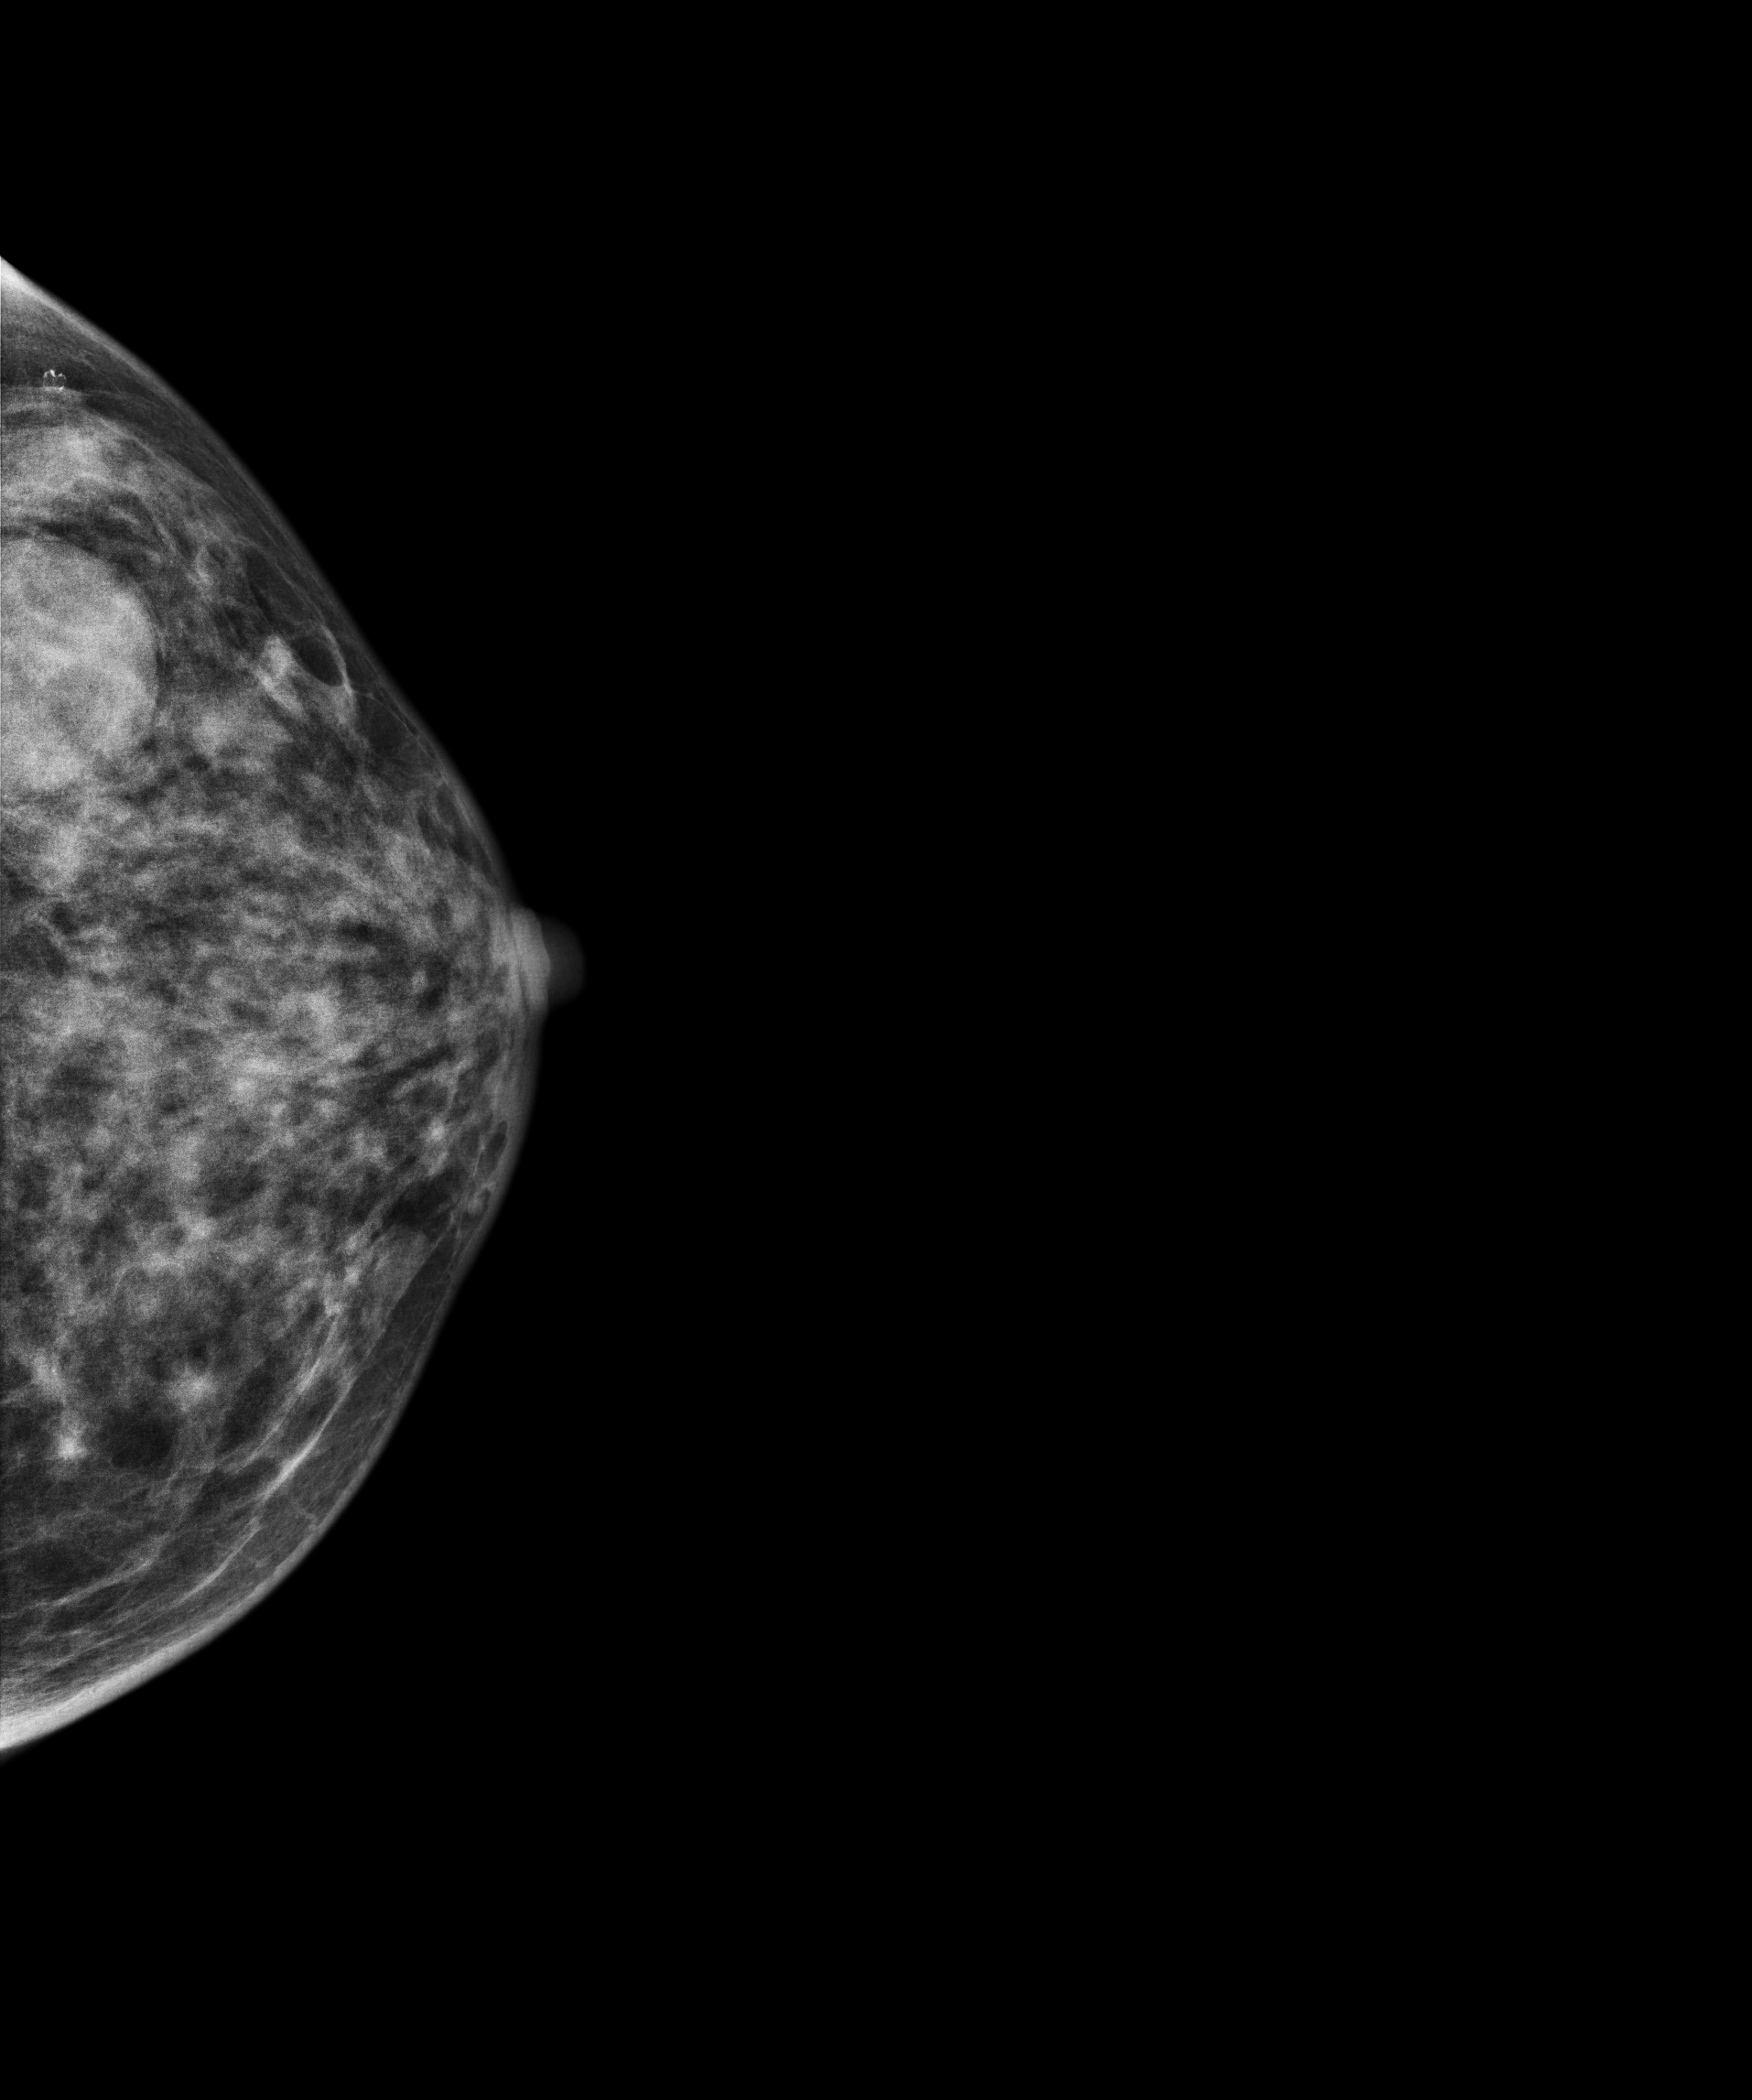
Cranio-caudal mammogram of the left breast. 48-year-old patient.
This breast has a mass, biopsy-proven benign.